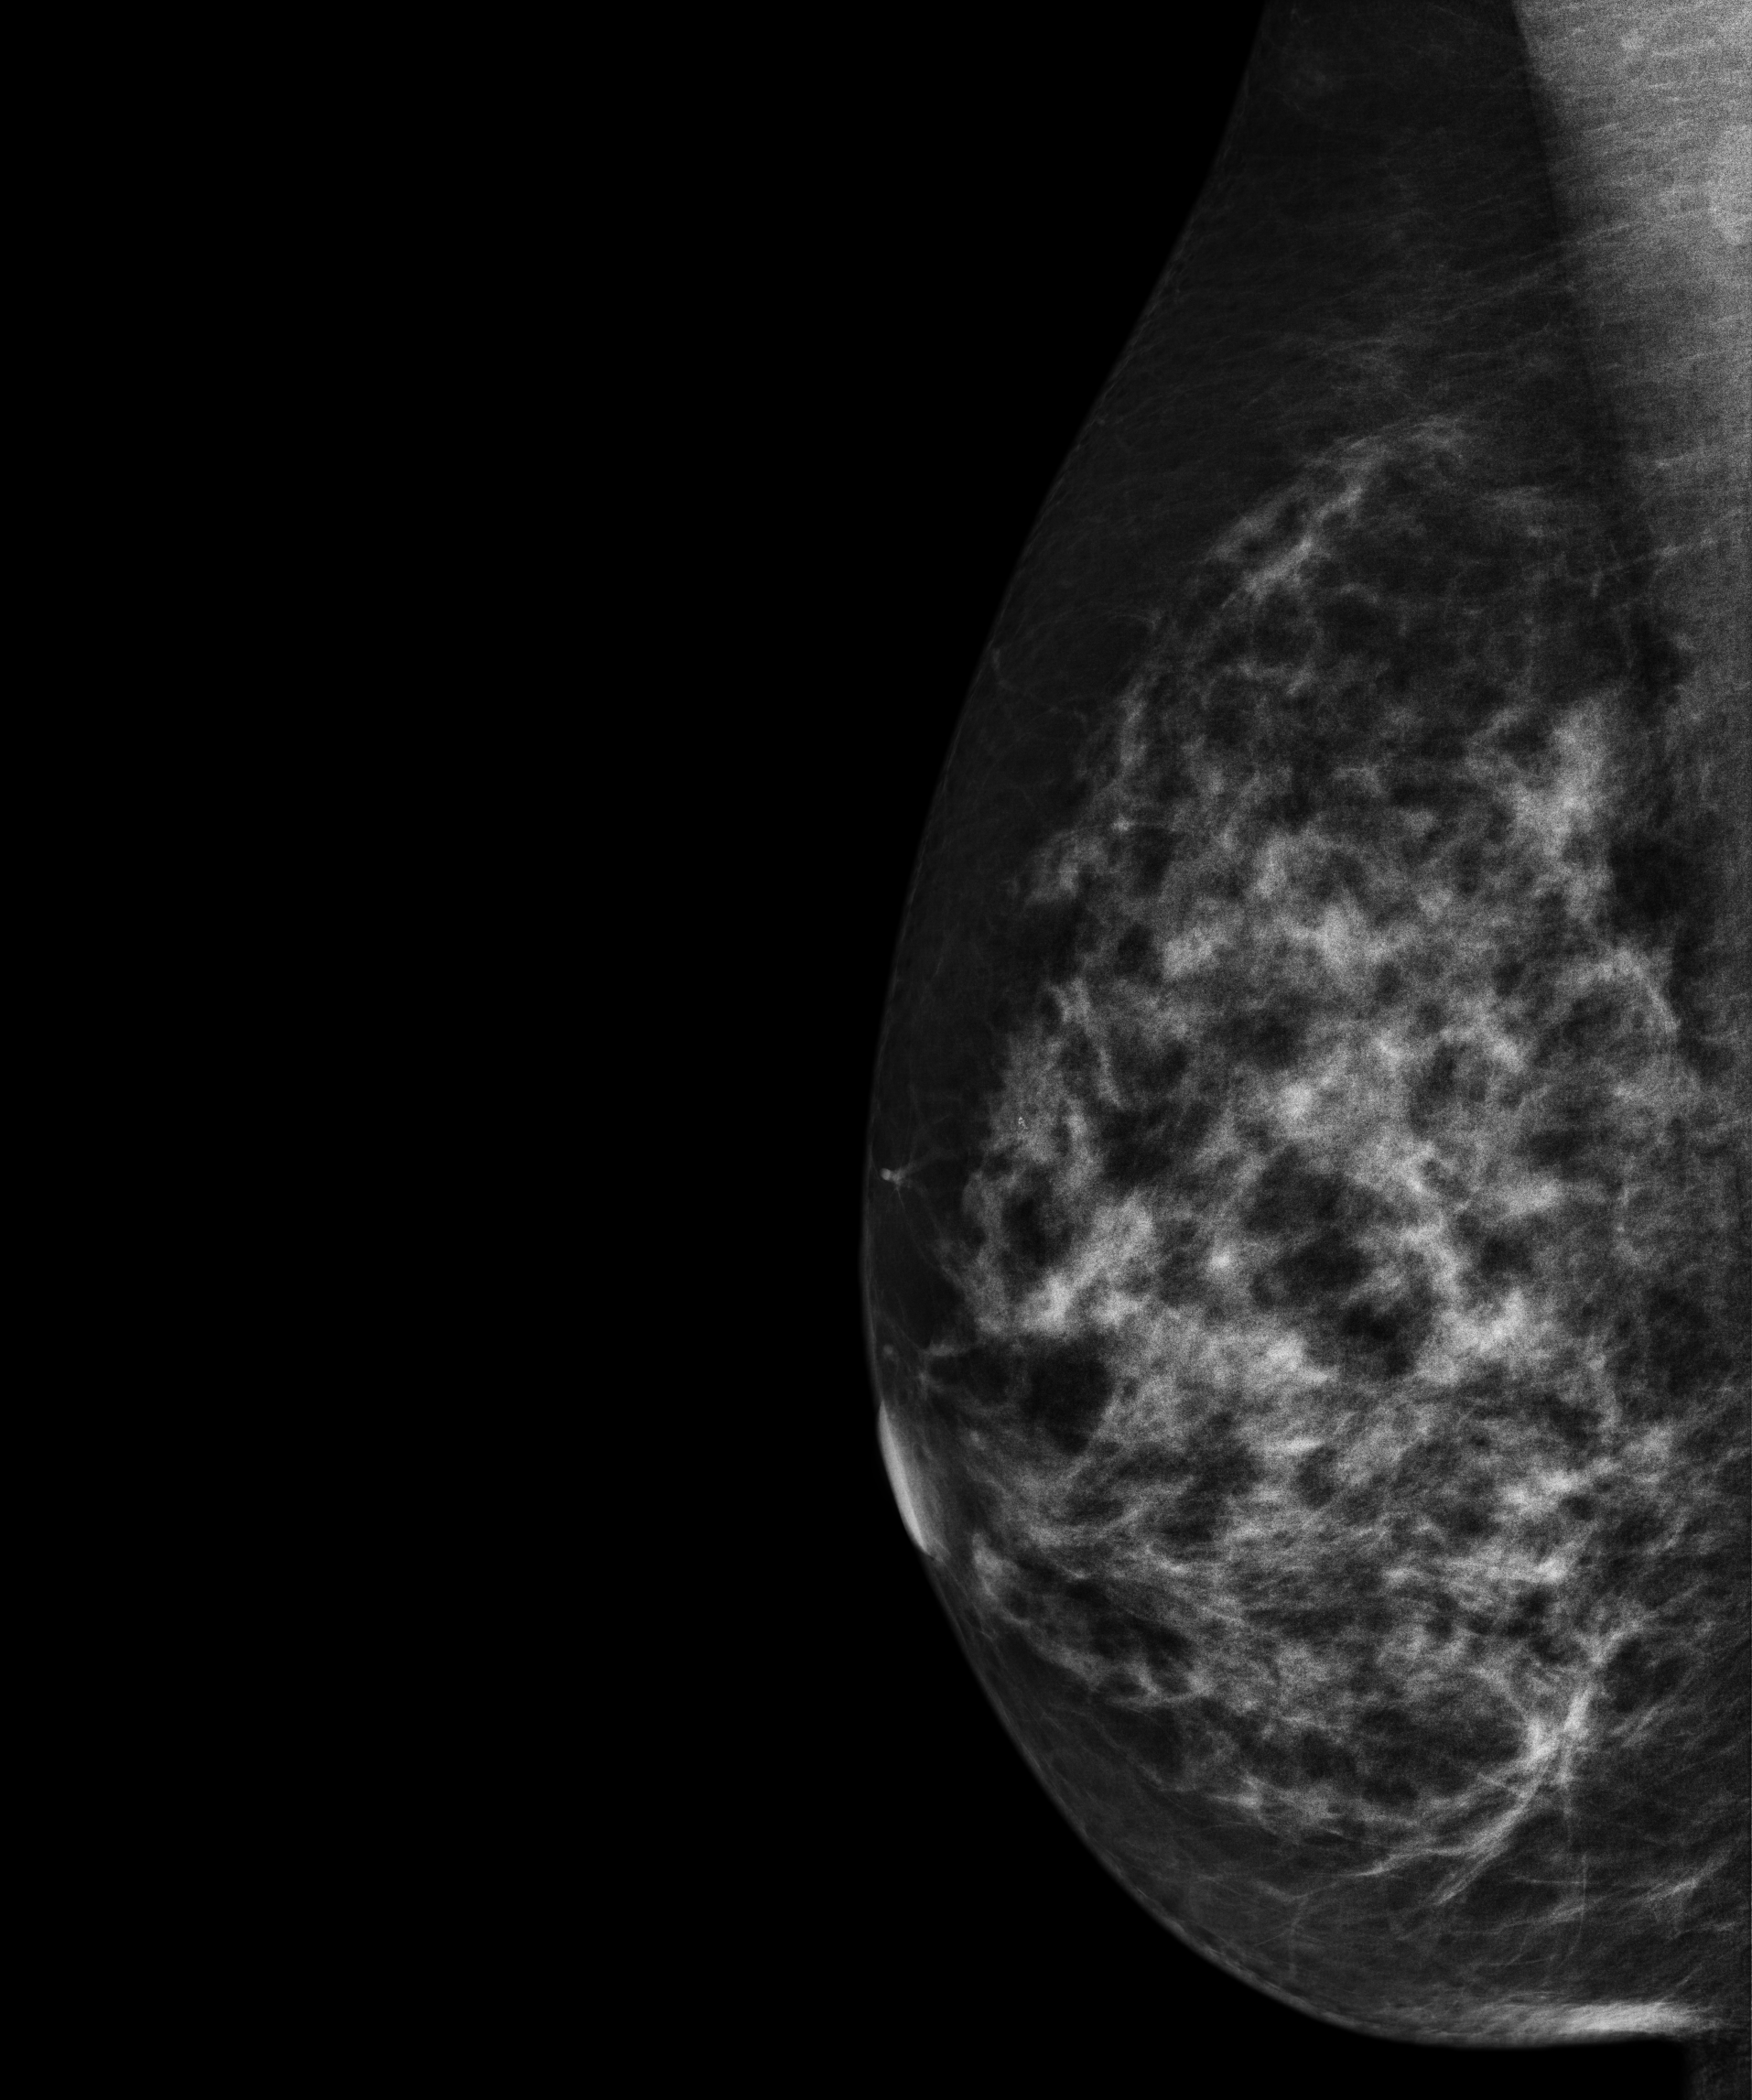
Digital mammography. Right breast, MLO projection. 55 y/o patient.
Contralateral breast — no documented abnormality on this side.